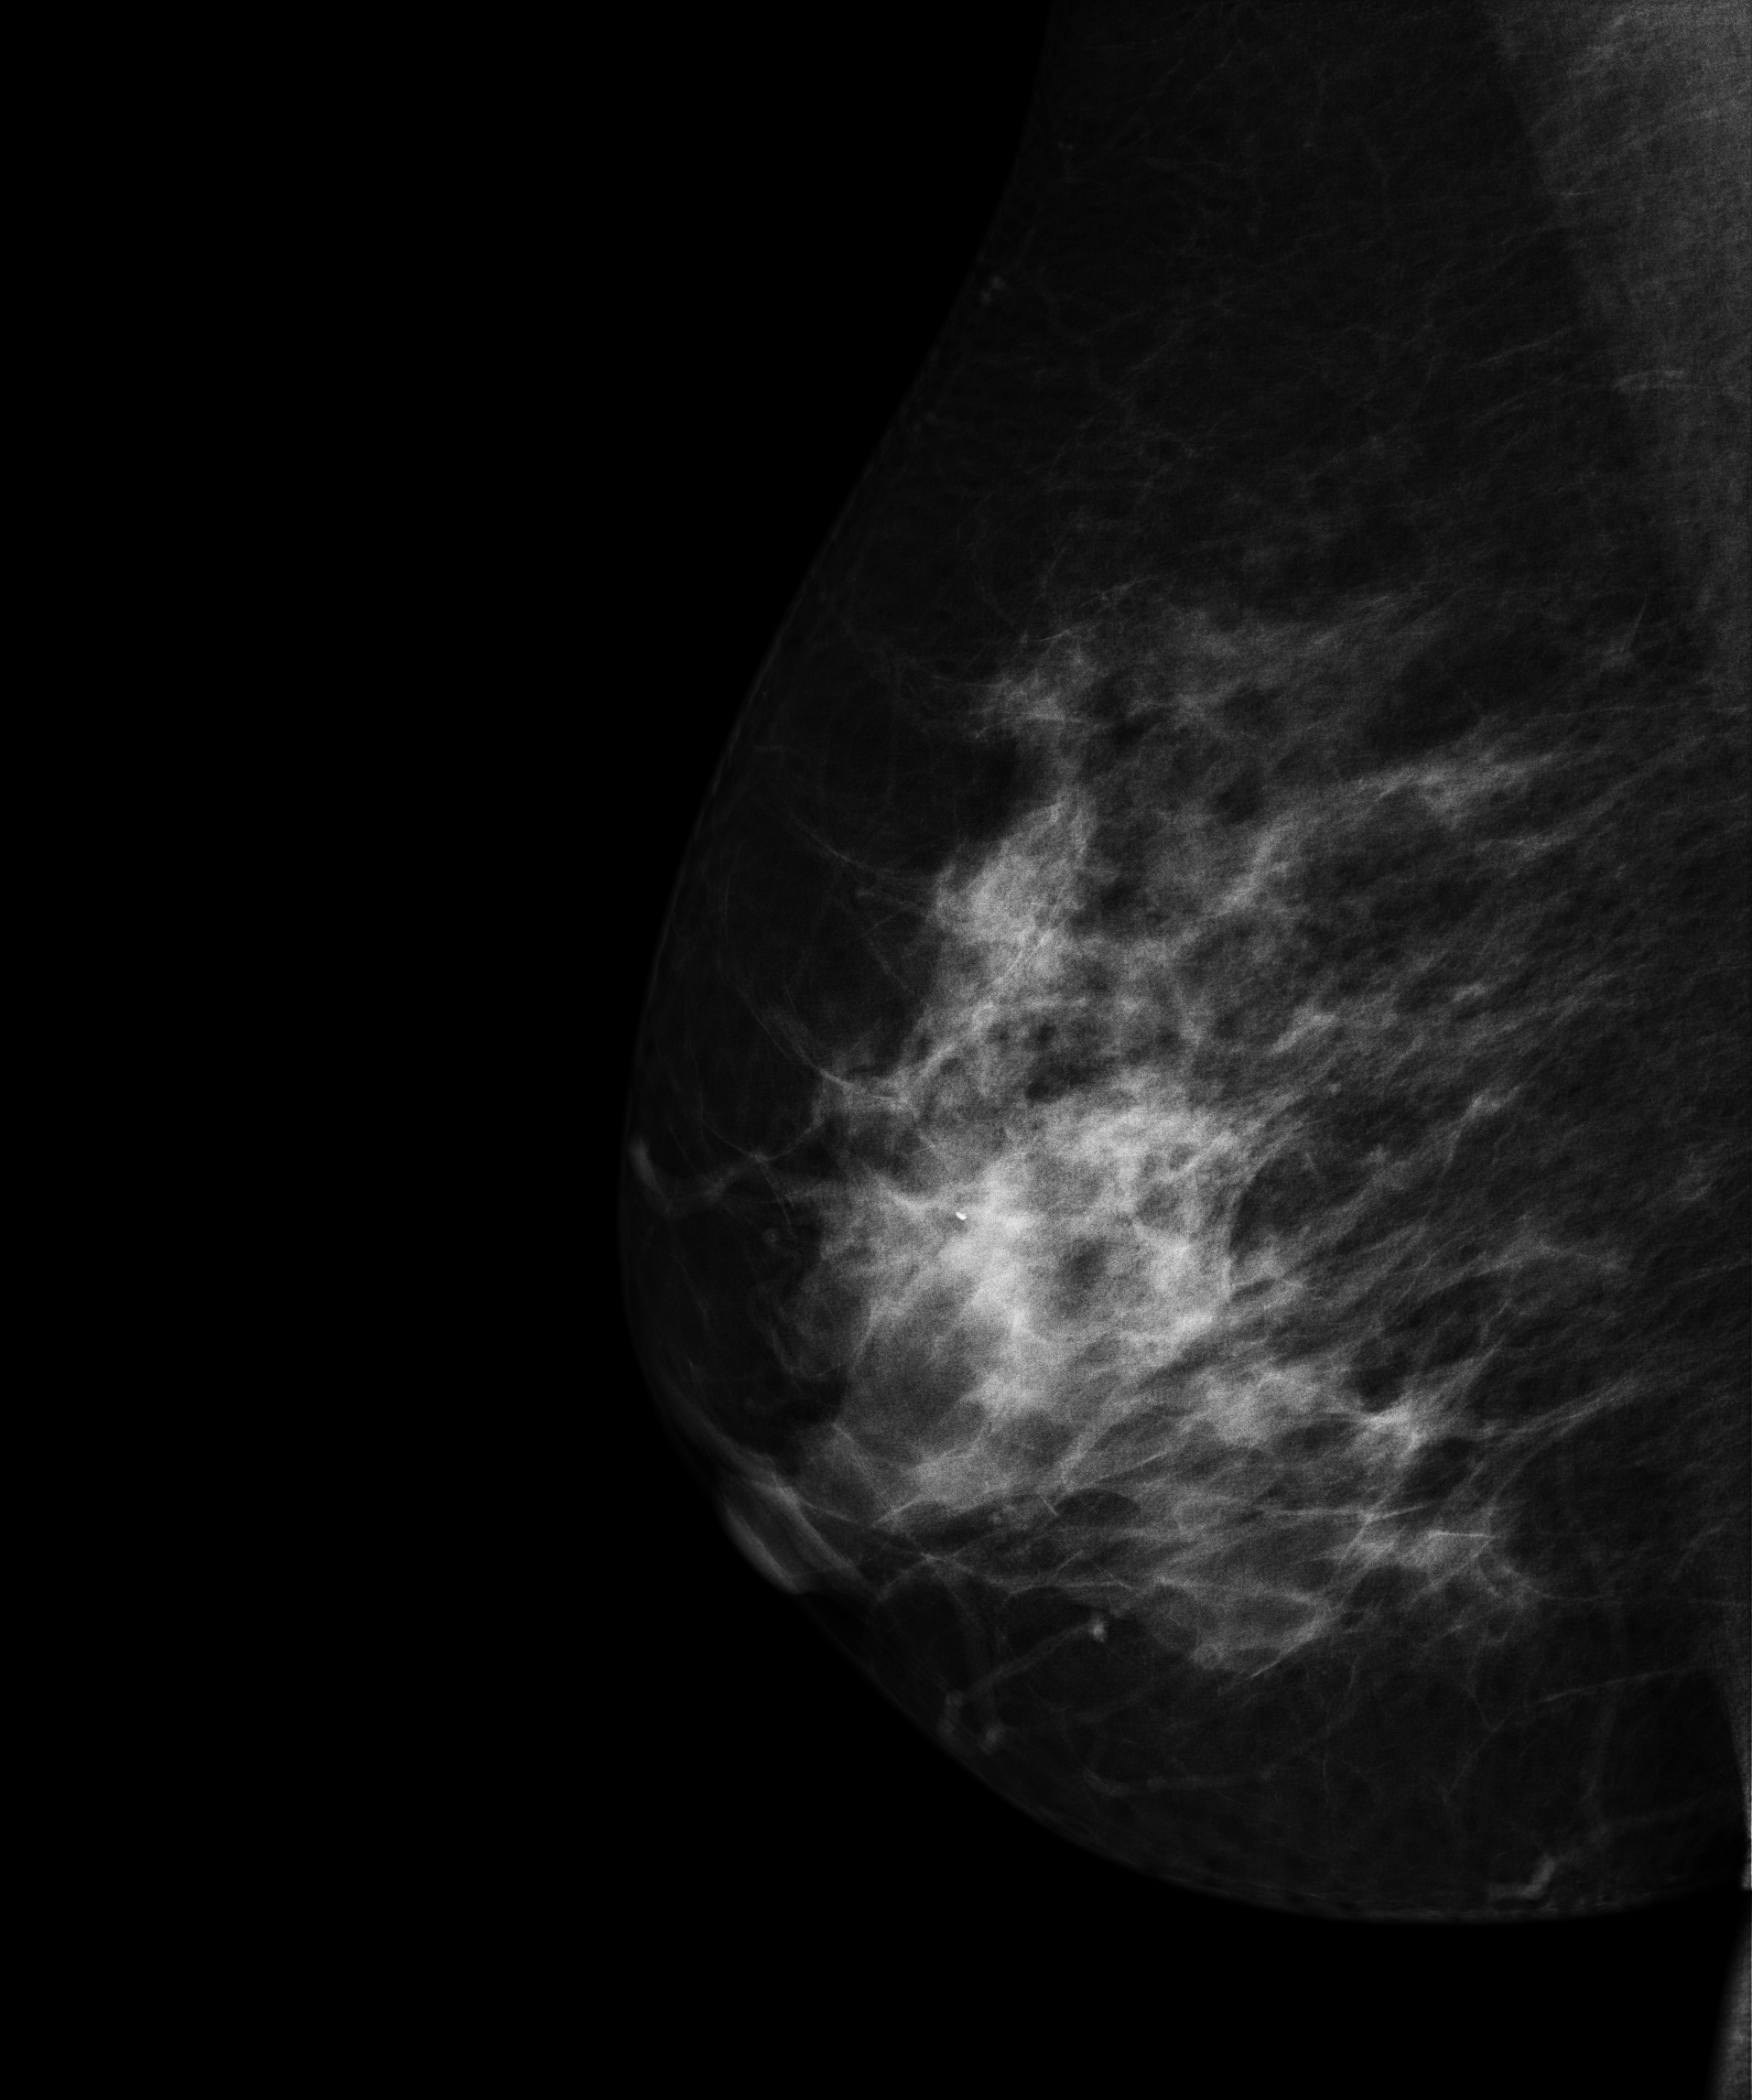
Right-breast mammogram, MLO. 63-year-old patient.
This breast has a mass, pathology-confirmed malignant. Molecular subtype: HER2-enriched.